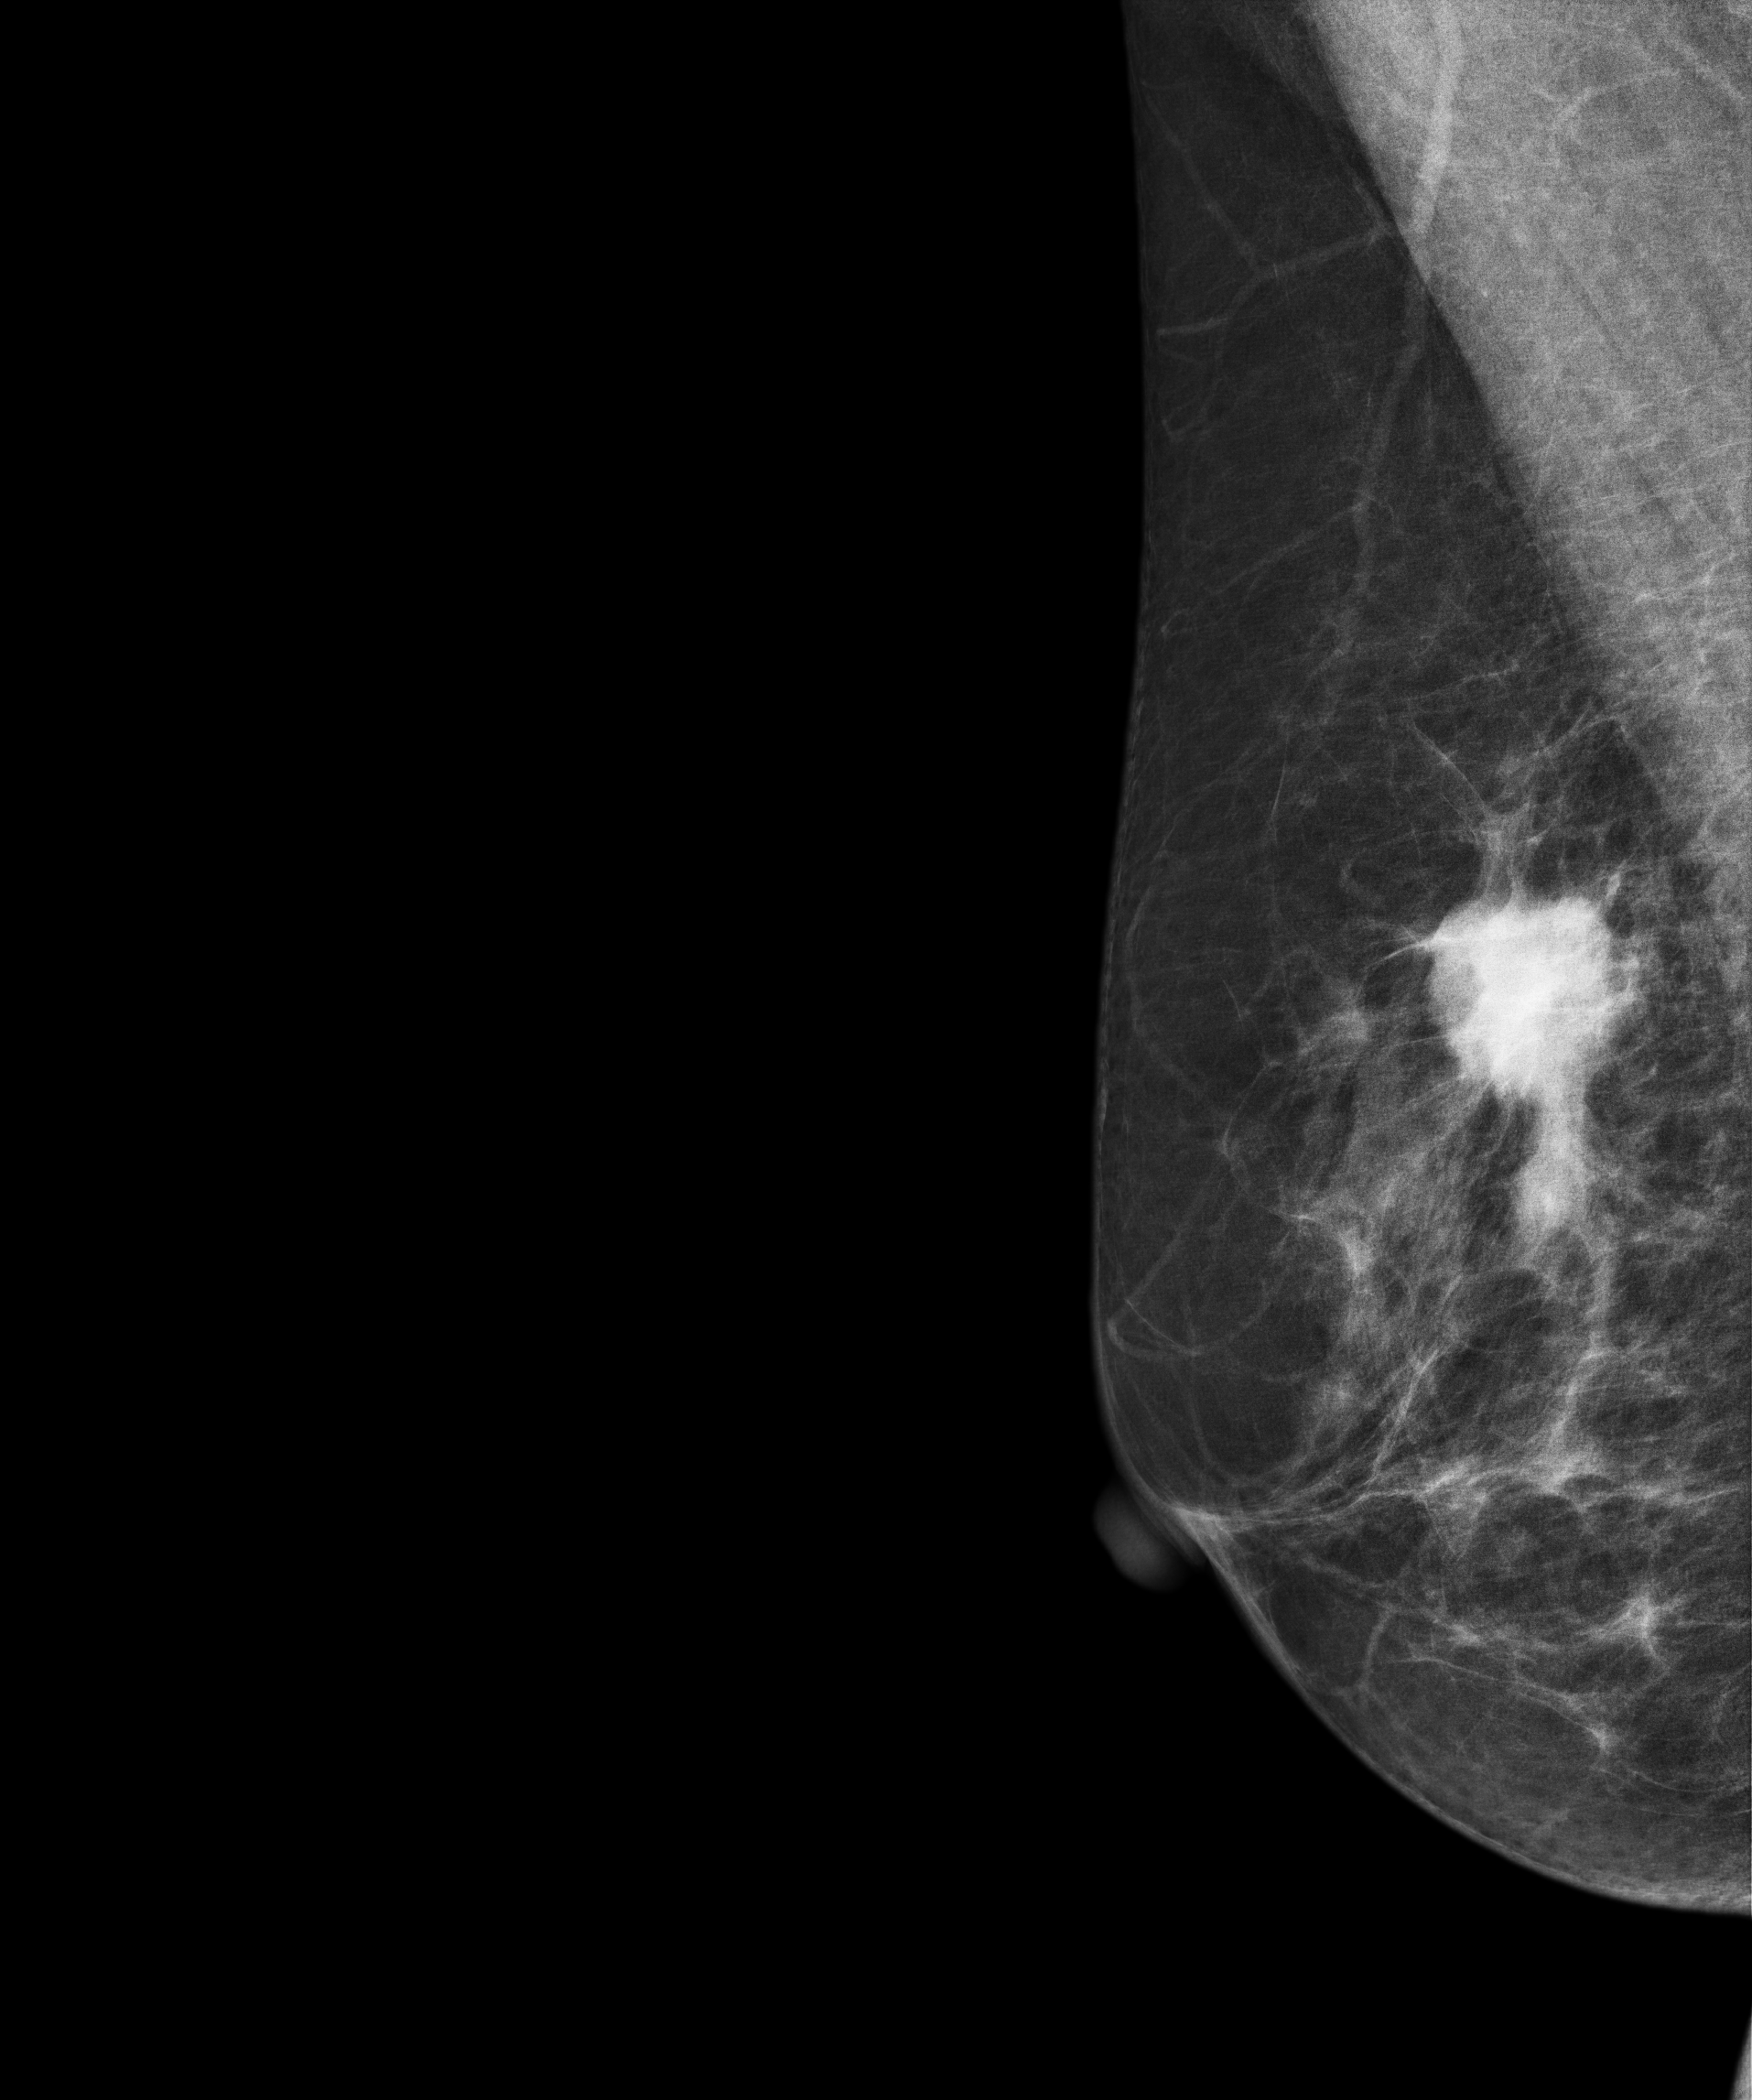
Right-breast mammogram, MLO. 67-year-old patient.
This breast has a mass, biopsy-confirmed malignant.